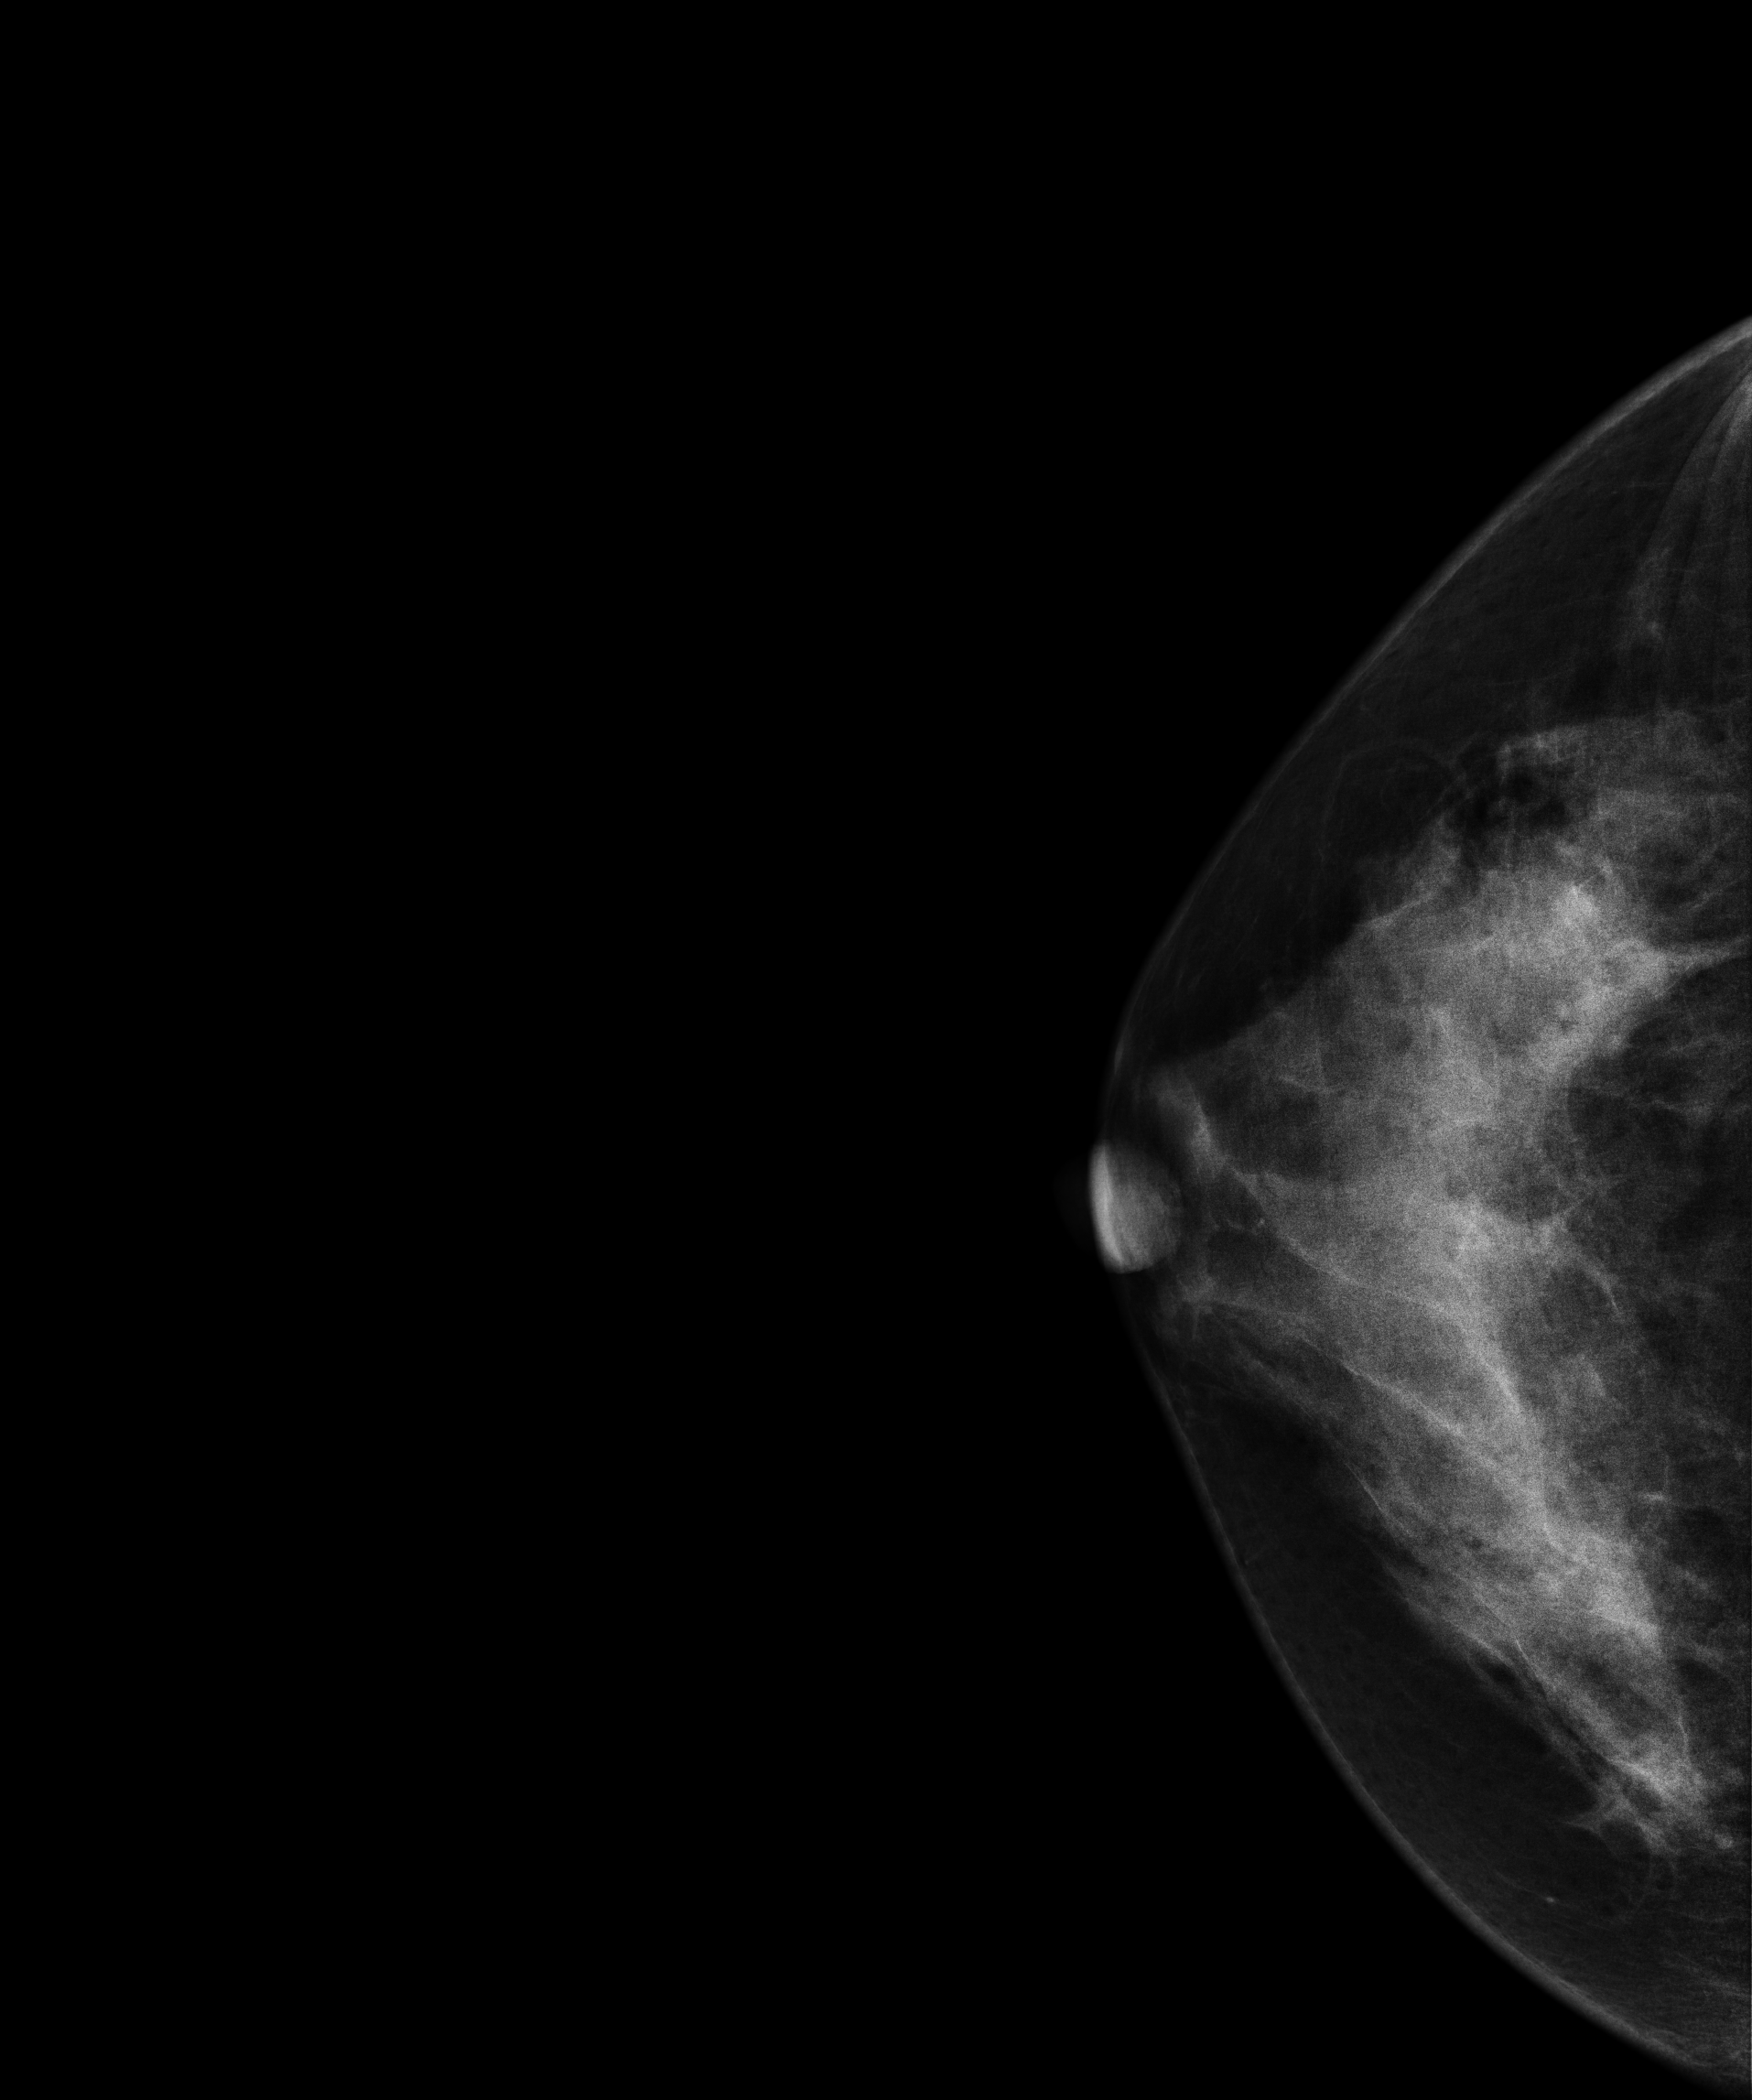
Right-breast mammogram, CC. Patient age 44.
This breast has a mass, histologically confirmed malignant.